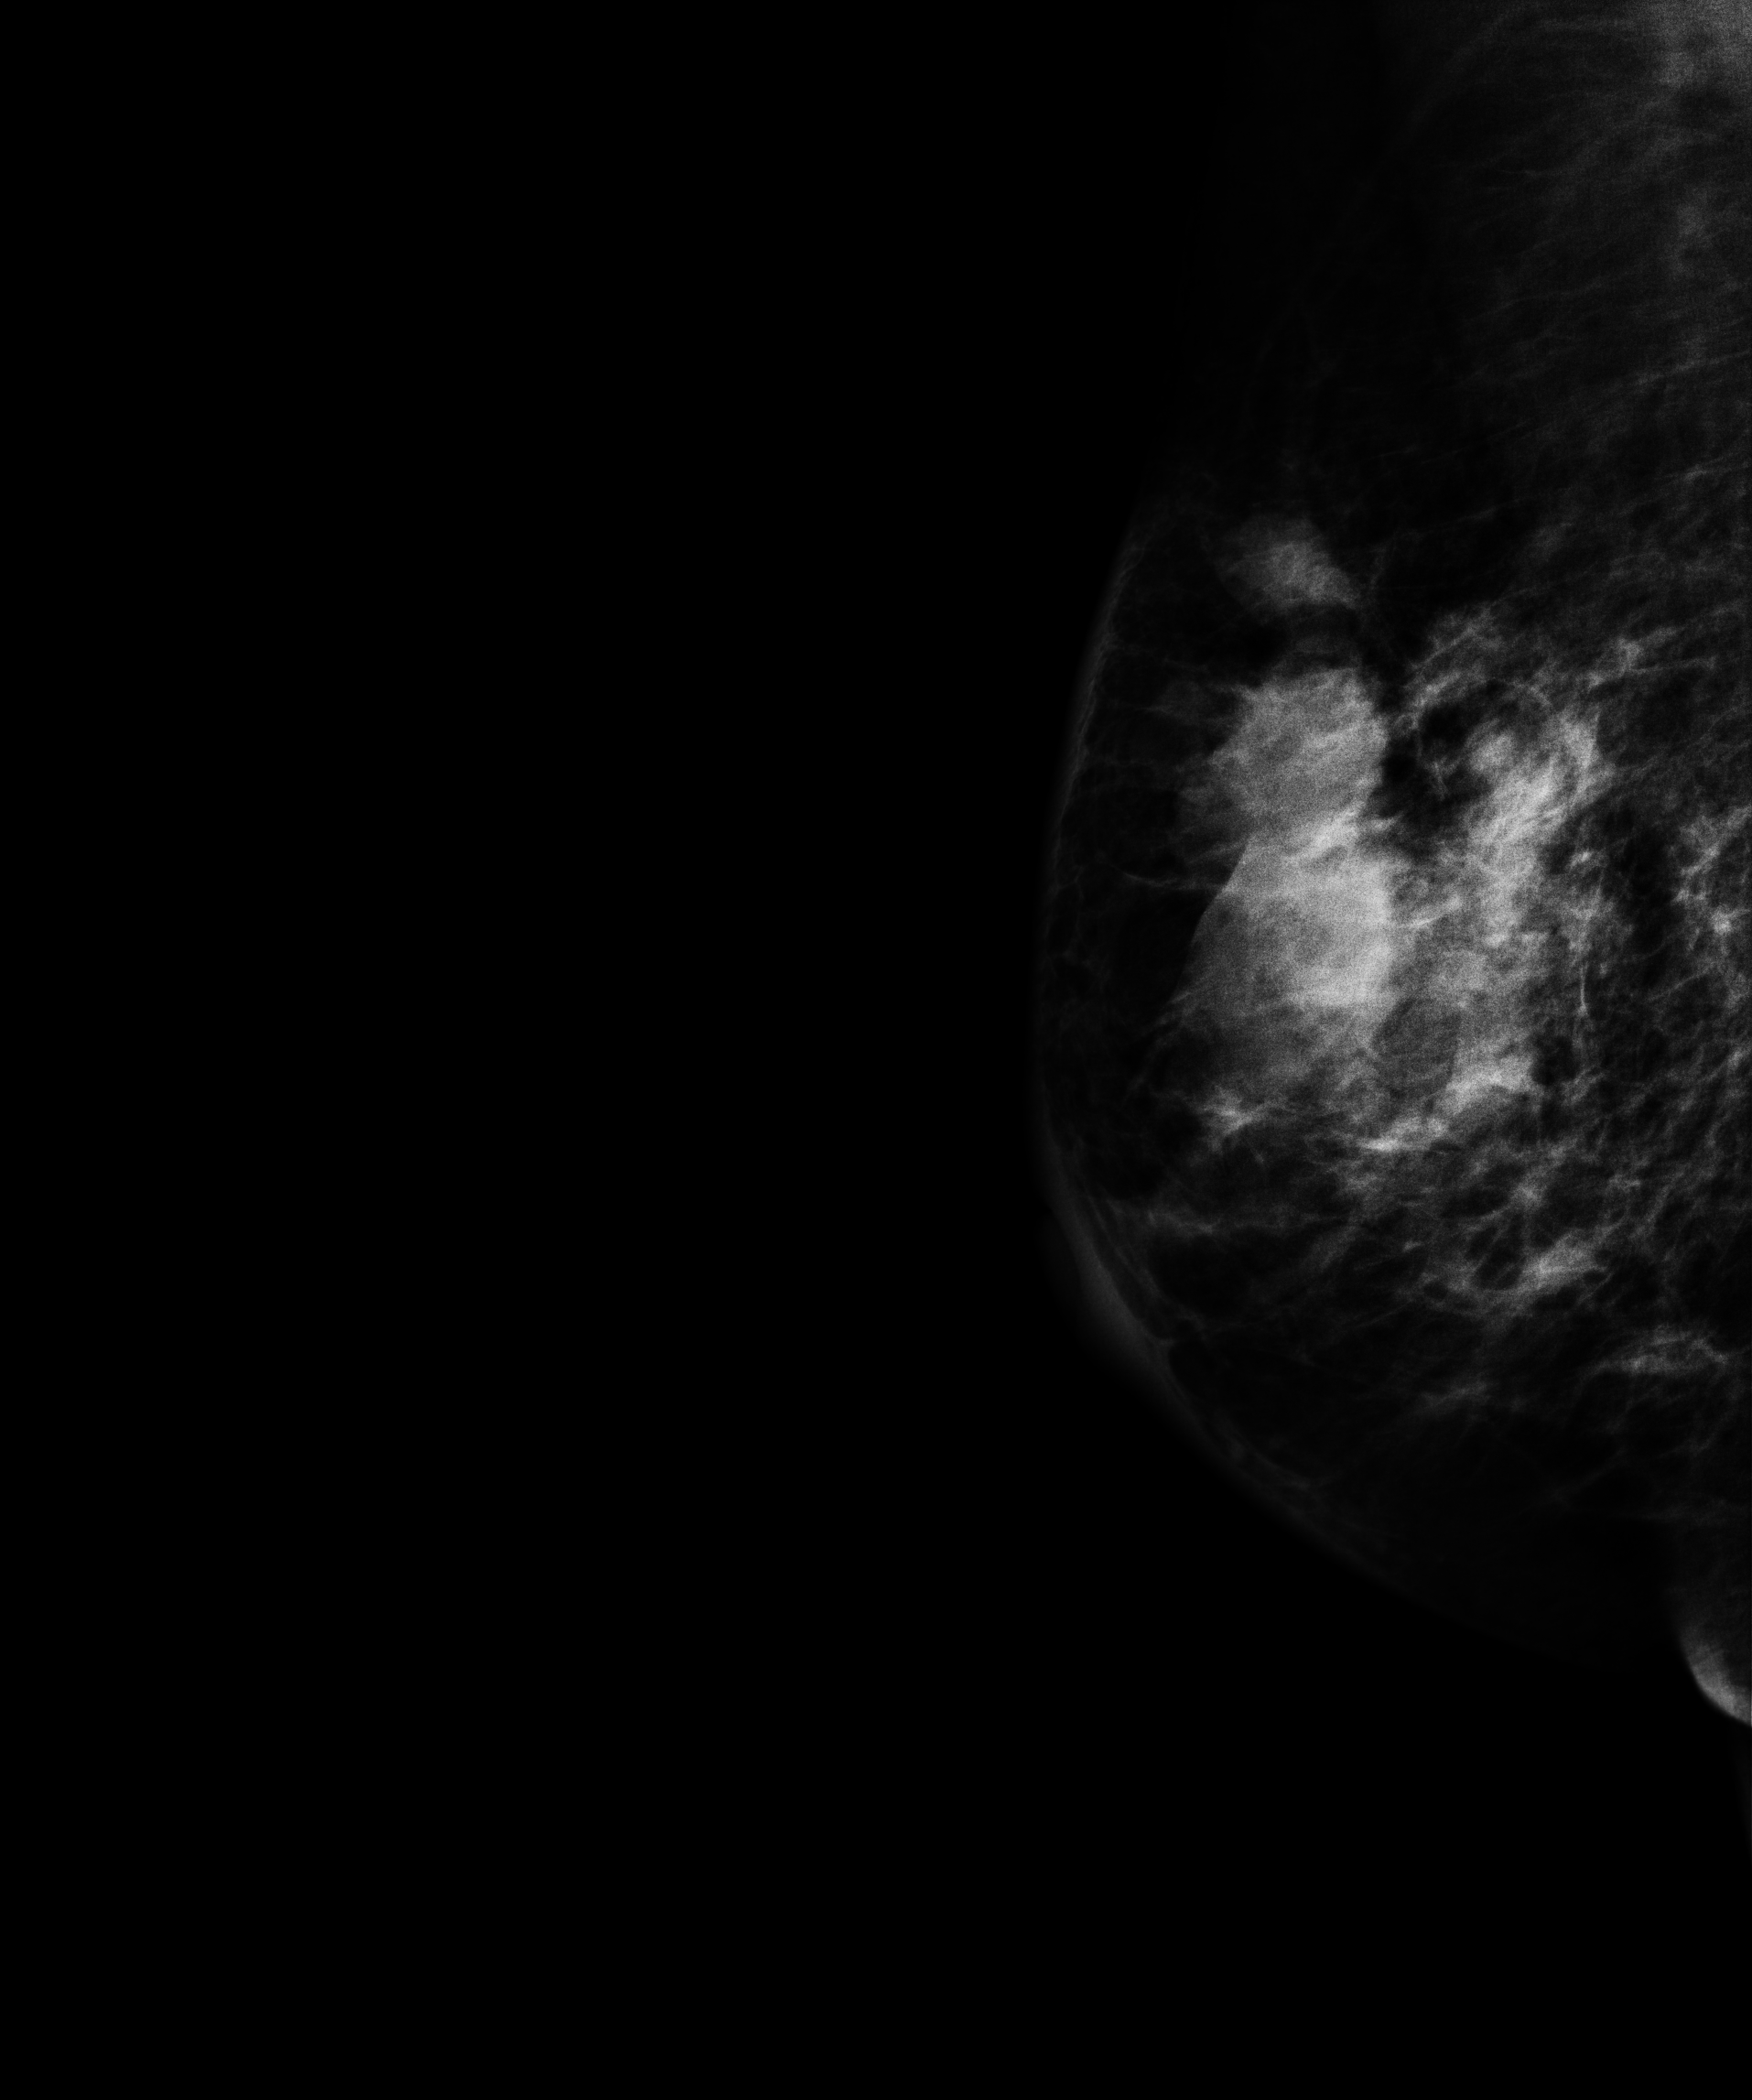
Mammogram — right medio-lateral oblique. Patient age 51.
This breast has a mass, biopsy-proven malignant. Molecular subtype: luminal A.